Right-breast mammogram, cranio-caudal. 43-year-old patient.
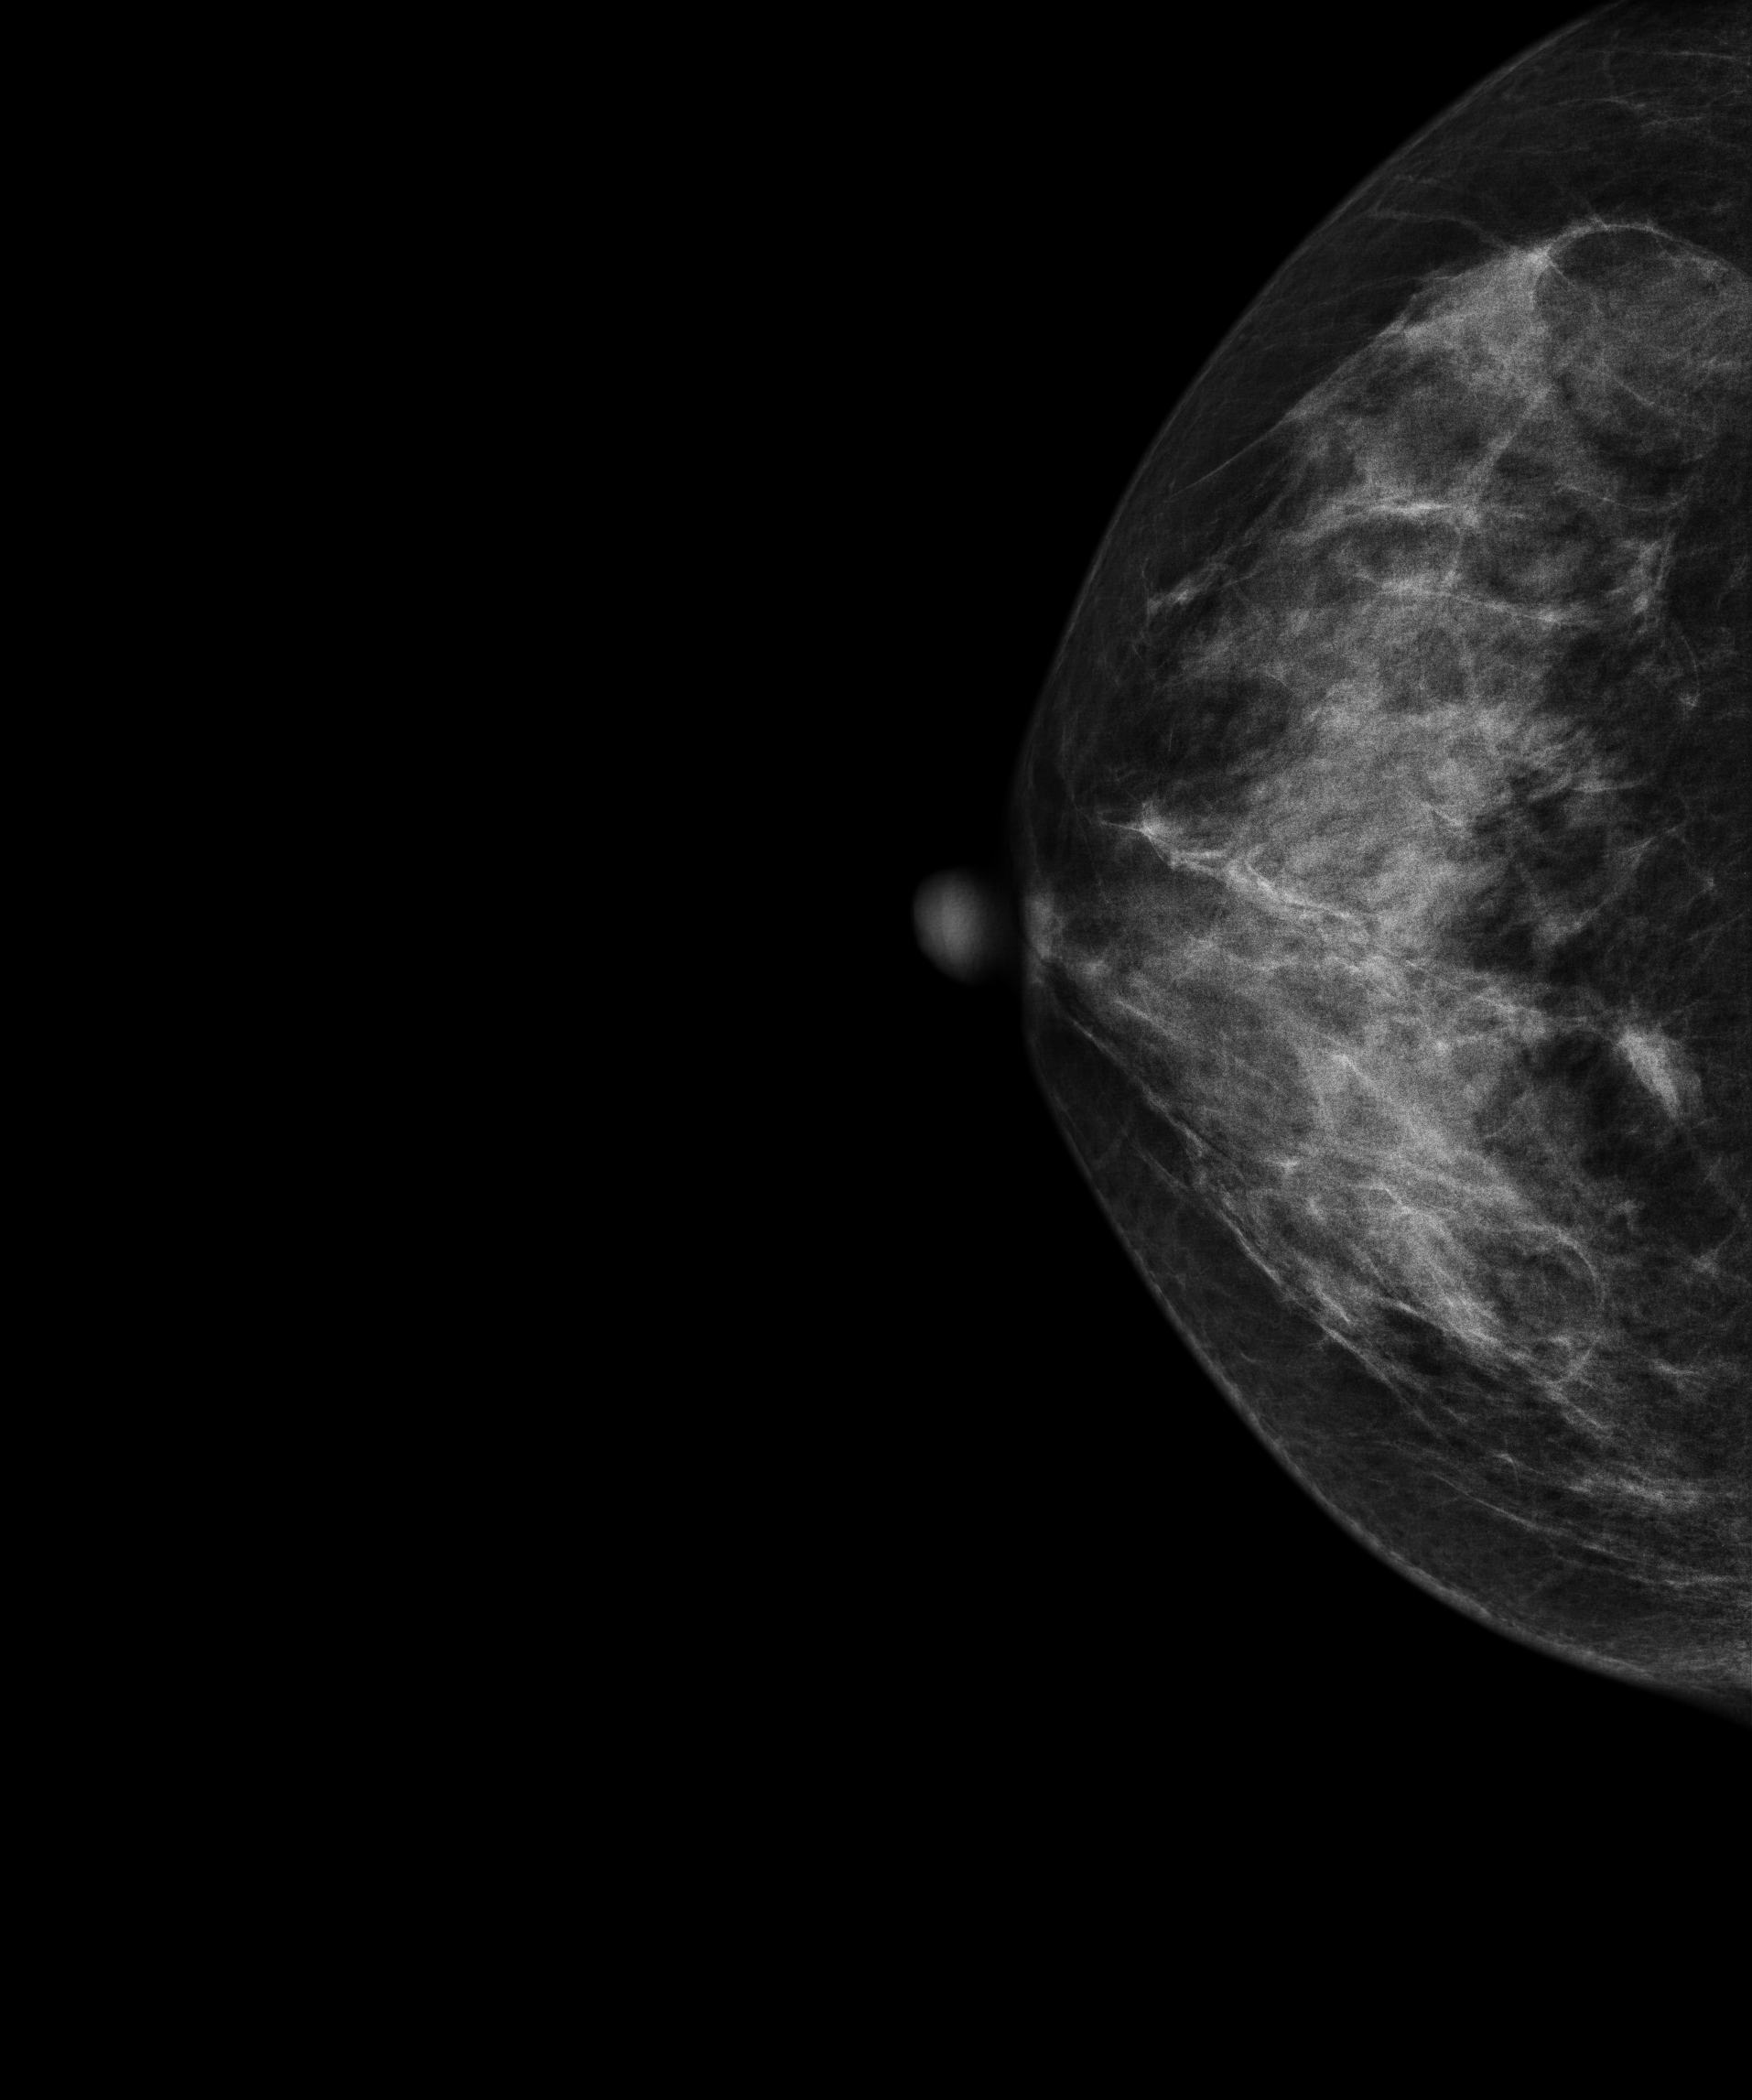
This breast has calcifications, pathology-confirmed malignant.